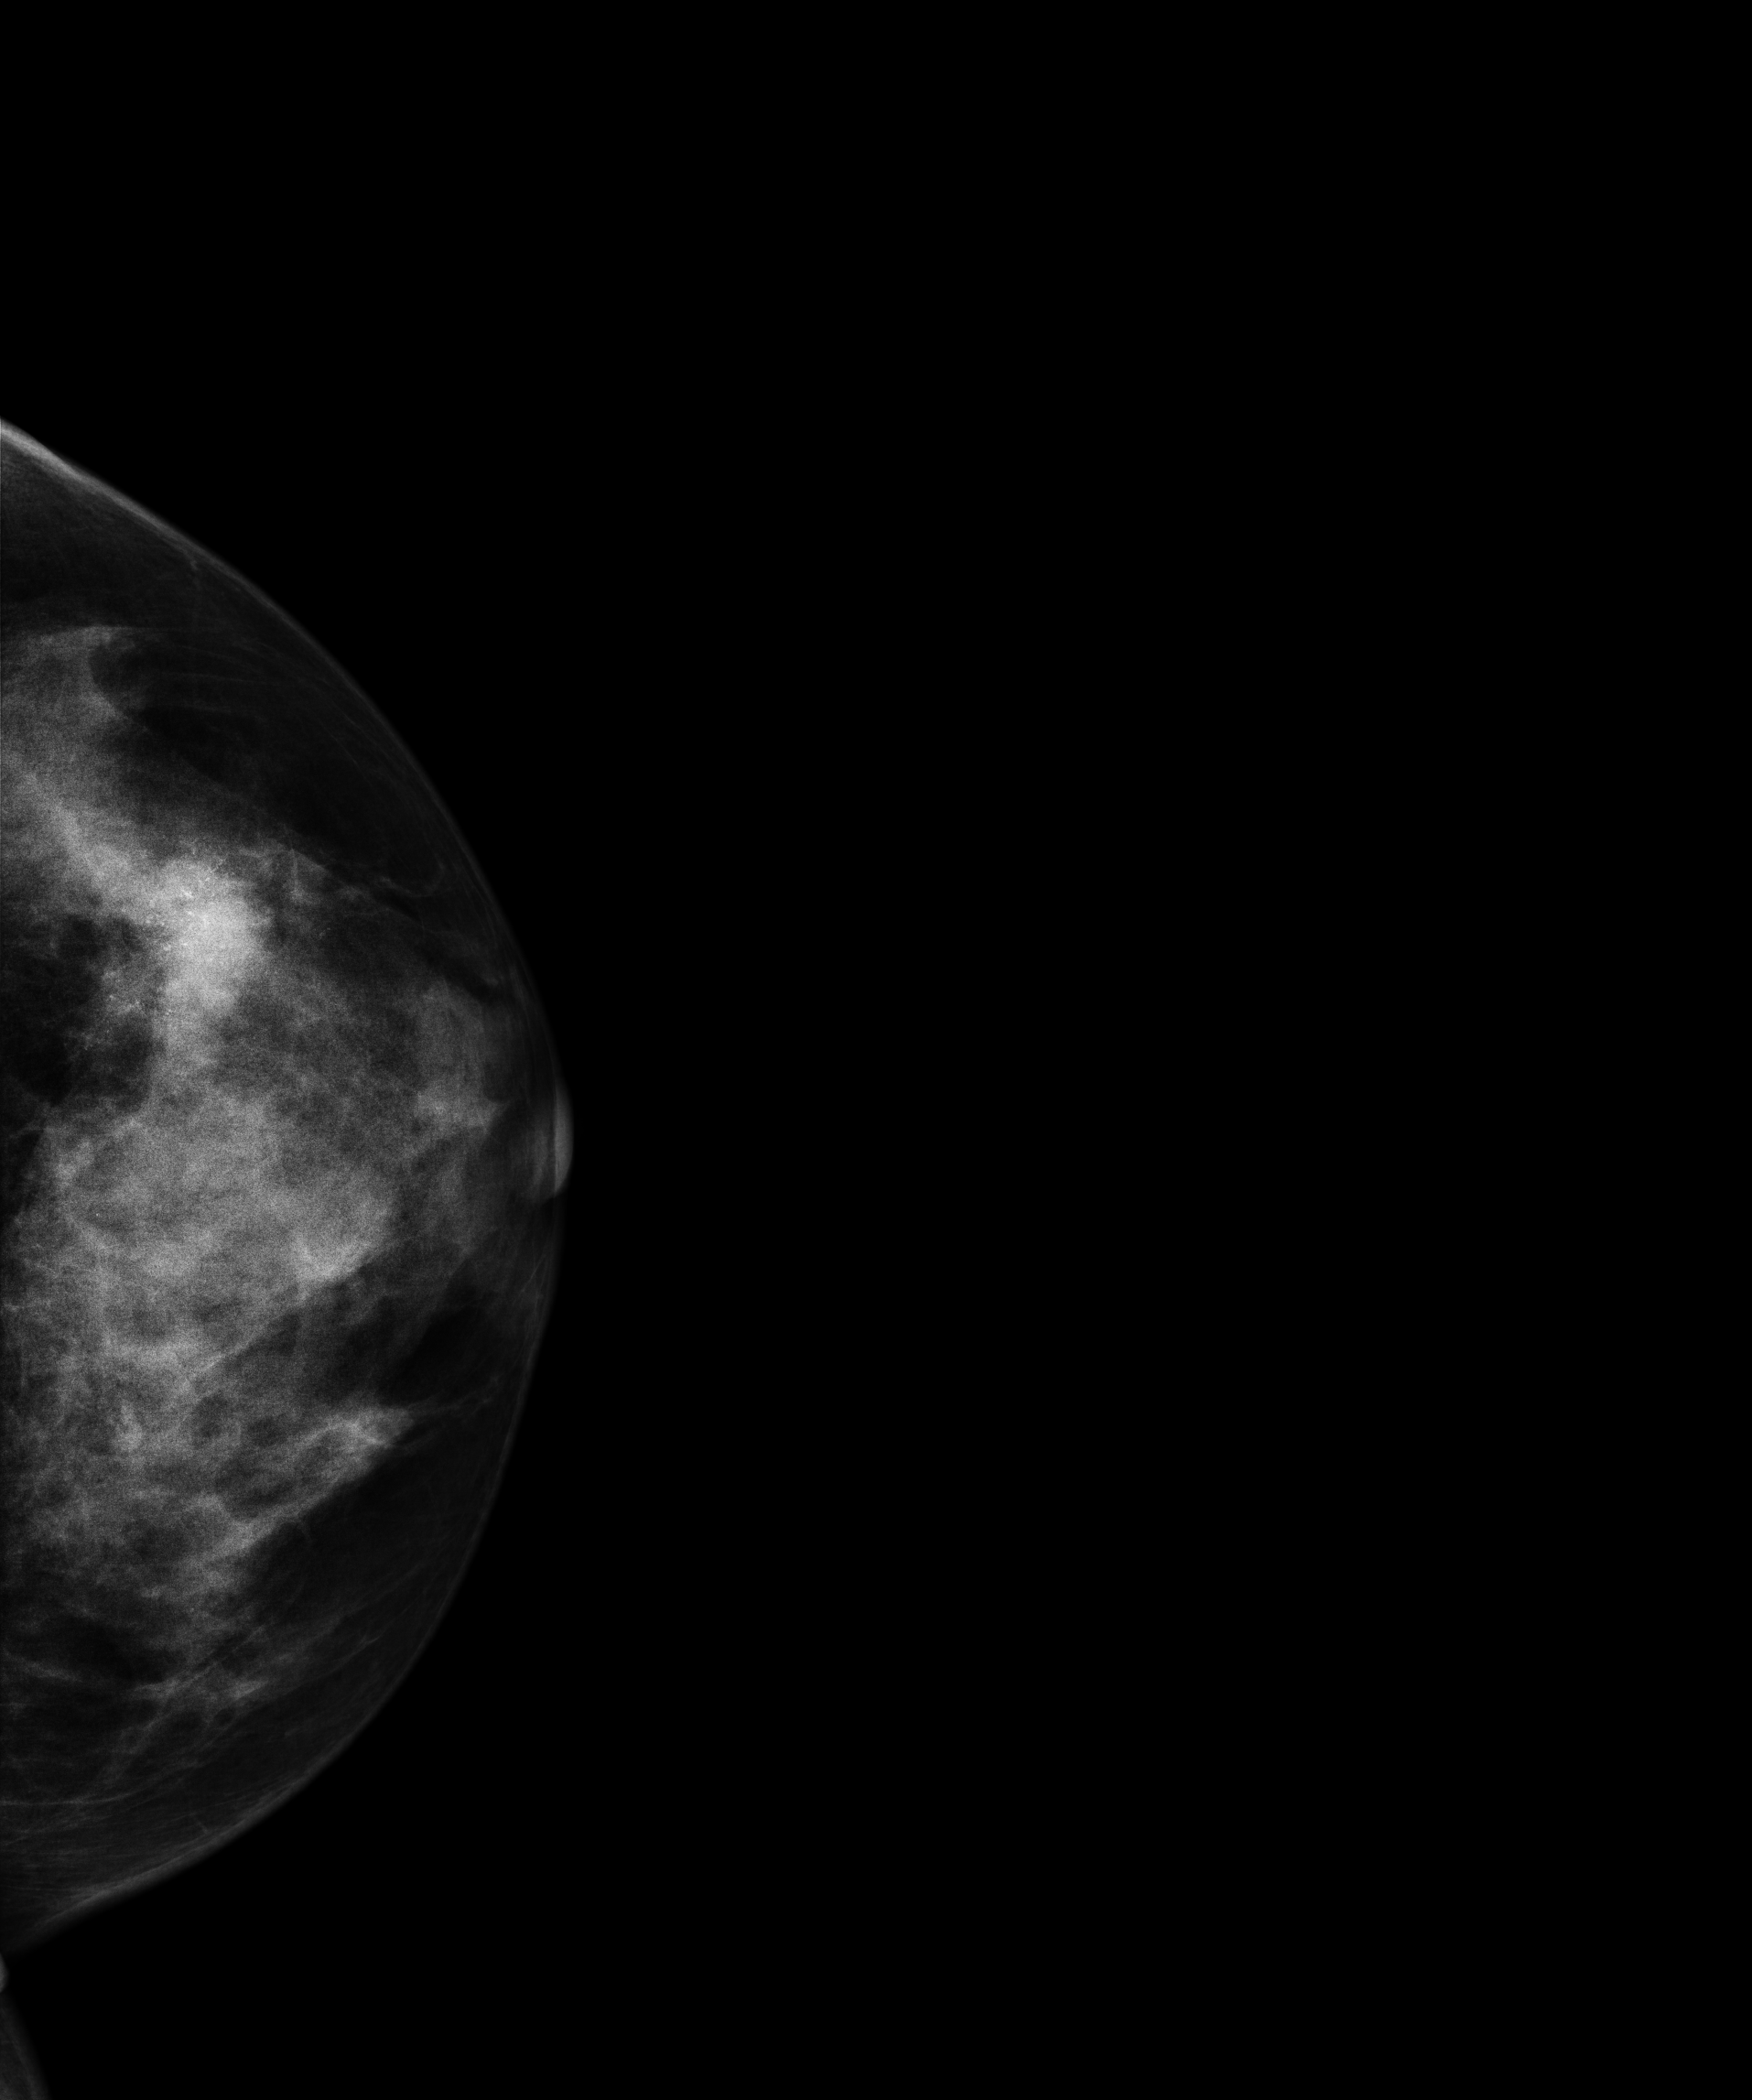
CC mammogram of the left breast. 39-year-old patient.
This breast has a mass and calcifications, biopsy-proven malignant. Molecular subtype: luminal B.